Mammogram, right breast, CC view. 70 y/o patient.
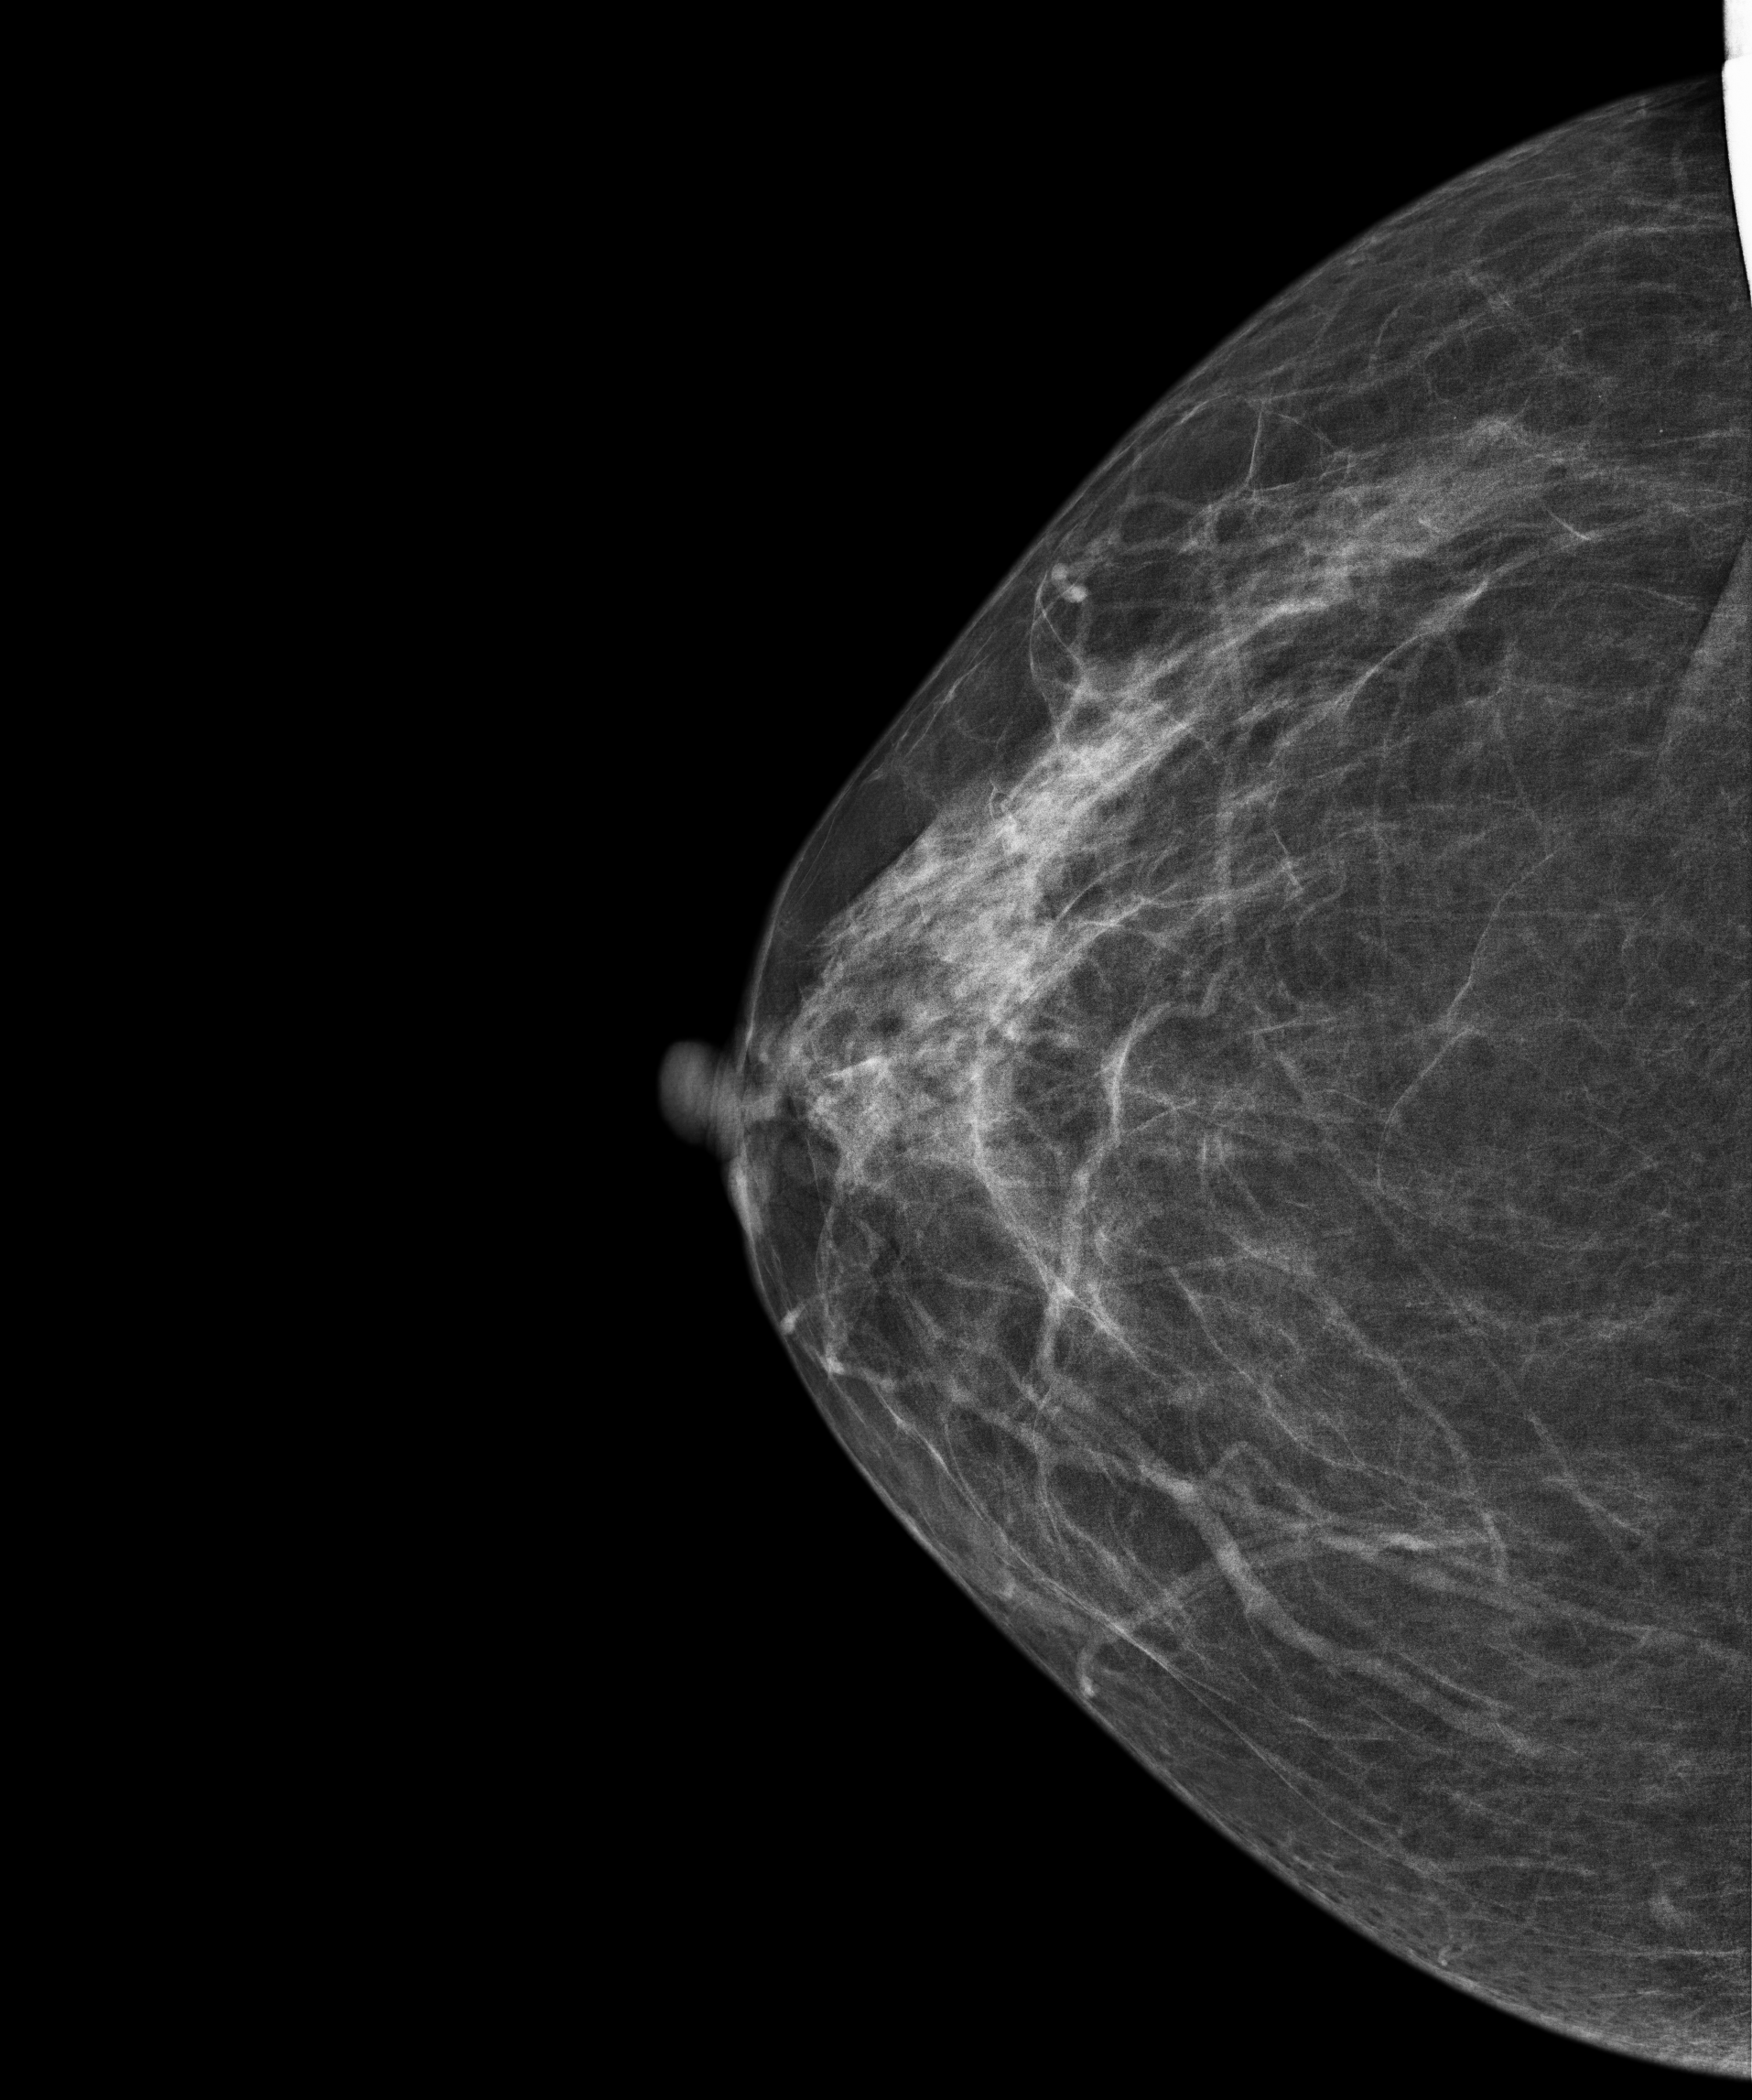
Contralateral breast — no documented abnormality on this side.